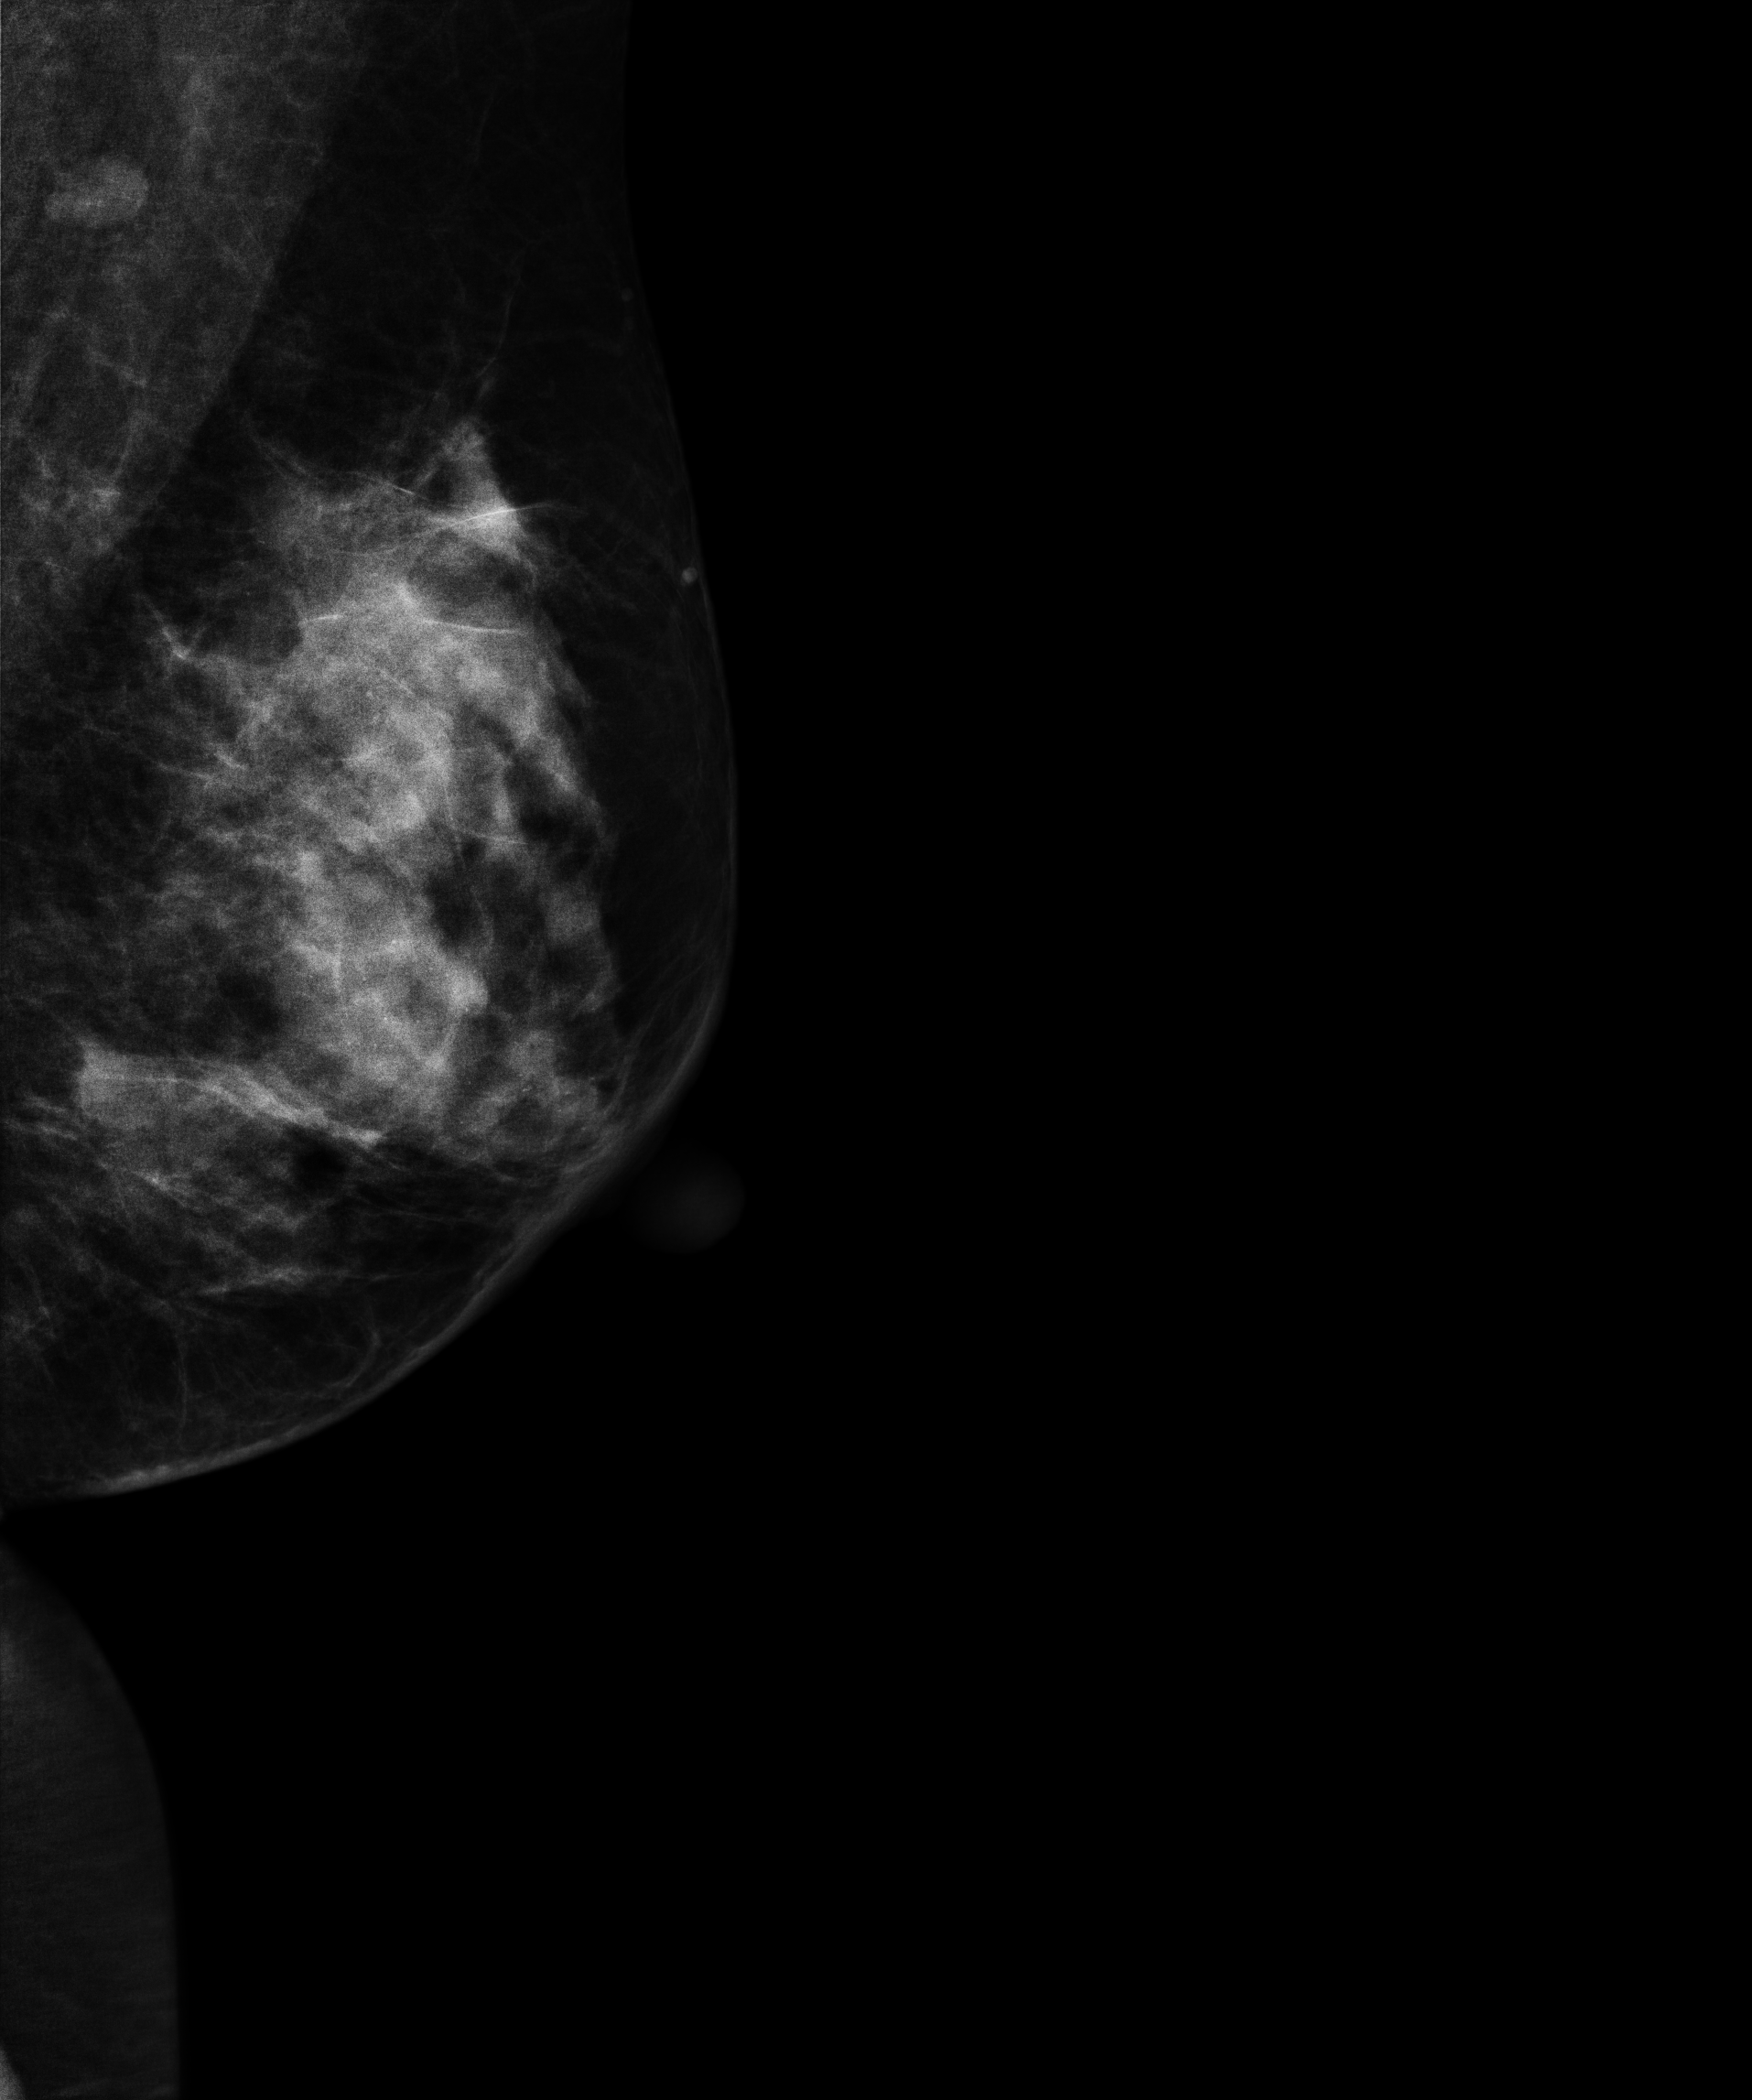
Mammogram — left MLO. 41-year-old patient.
This breast has calcifications, pathology-confirmed benign.